Mammogram, left breast, medio-lateral oblique view. Patient age 56.
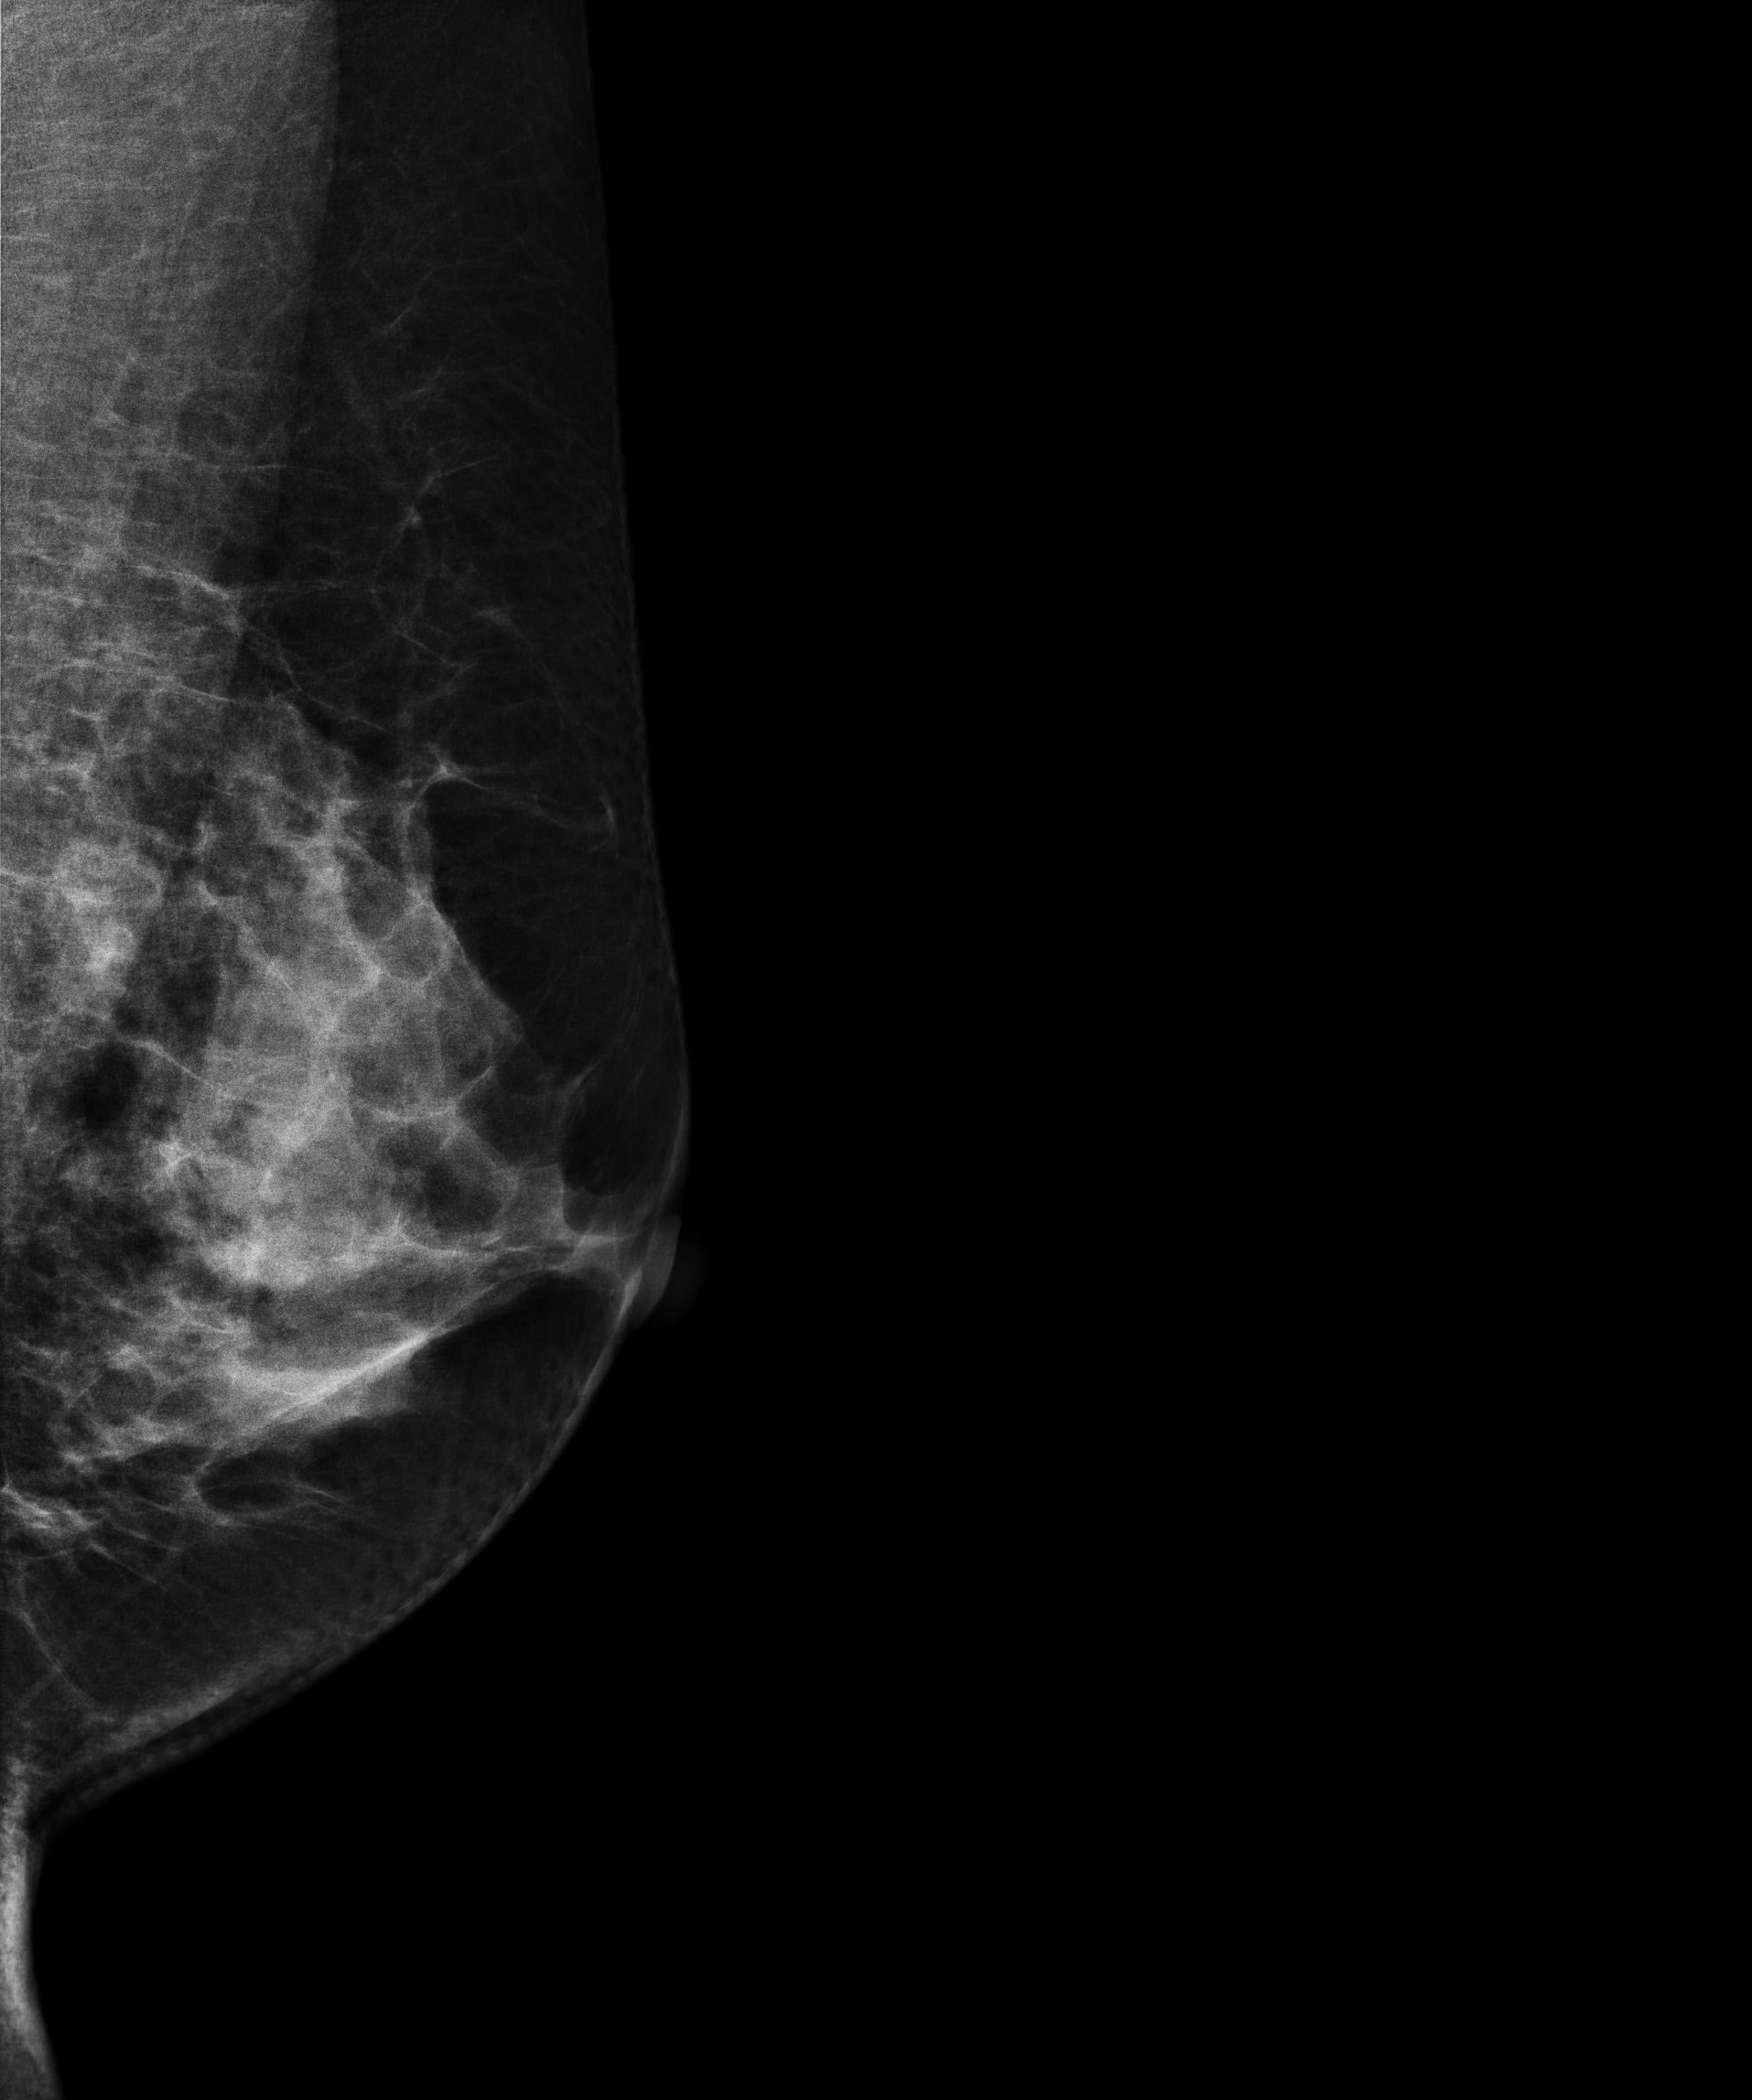
Contralateral breast — no documented abnormality on this side.